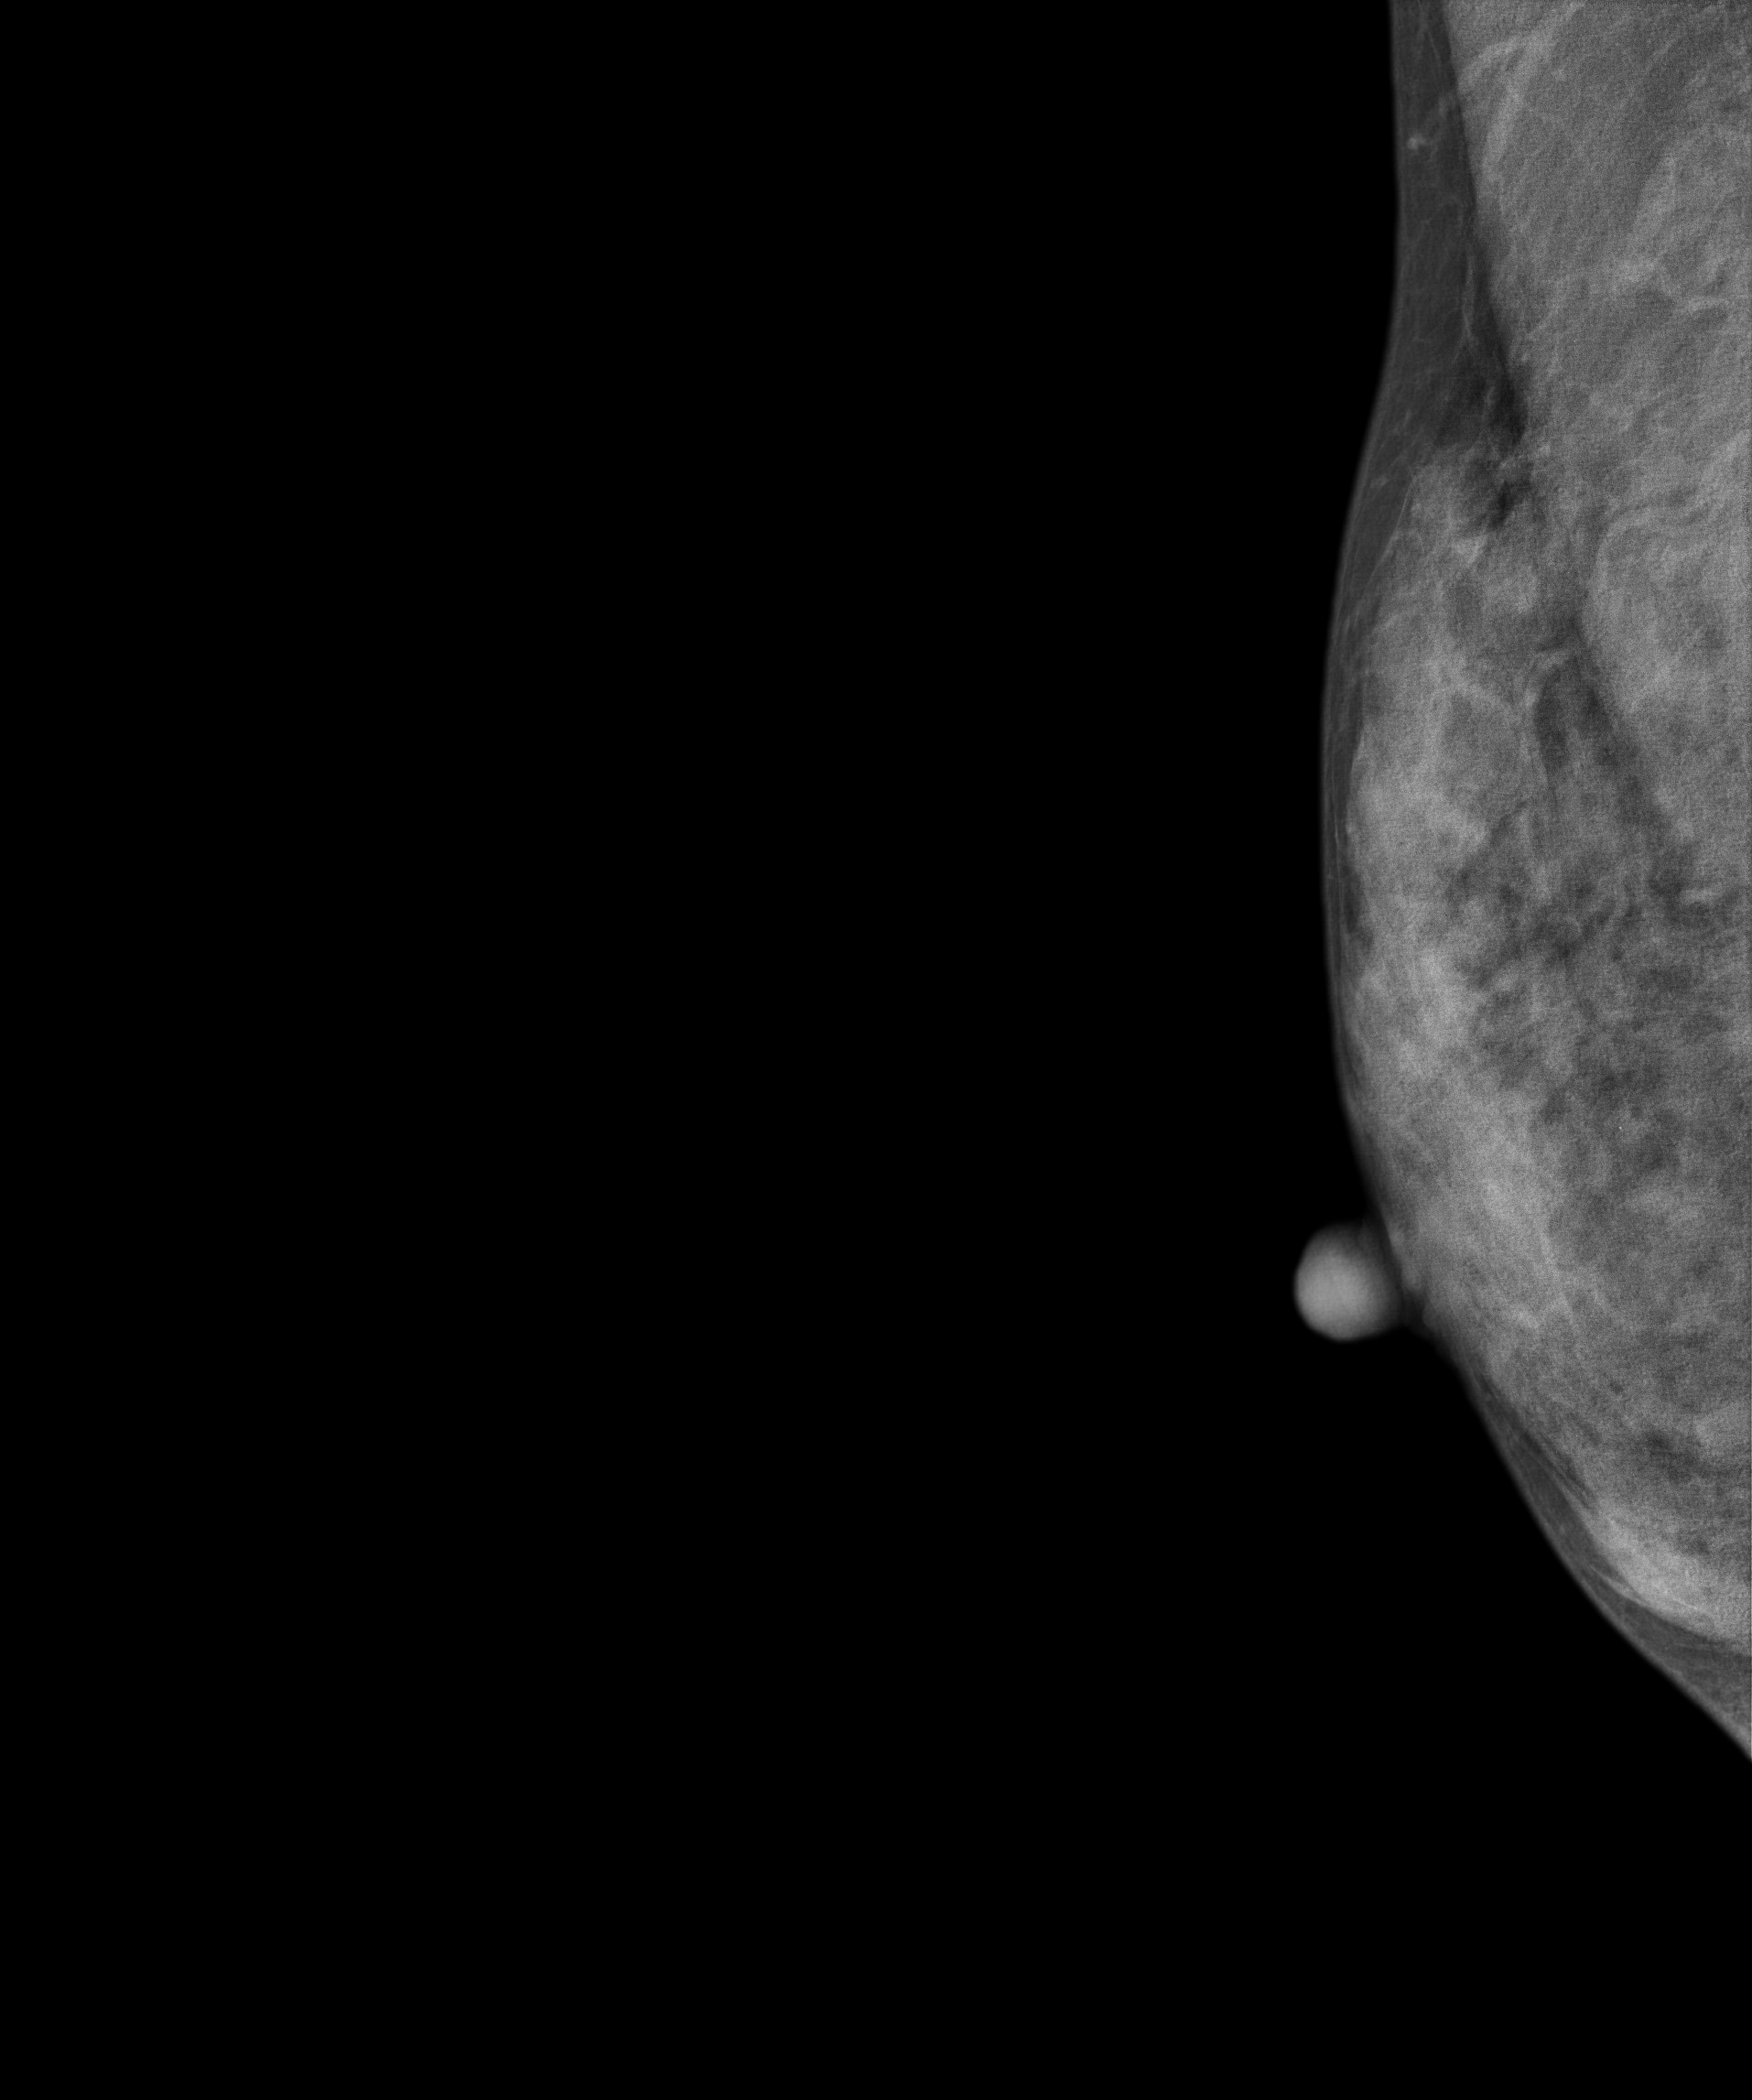
Digital mammography. Right breast, MLO projection. 38-year-old patient.
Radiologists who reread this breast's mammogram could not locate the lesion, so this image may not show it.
This breast has a mass, biopsy-proven benign.